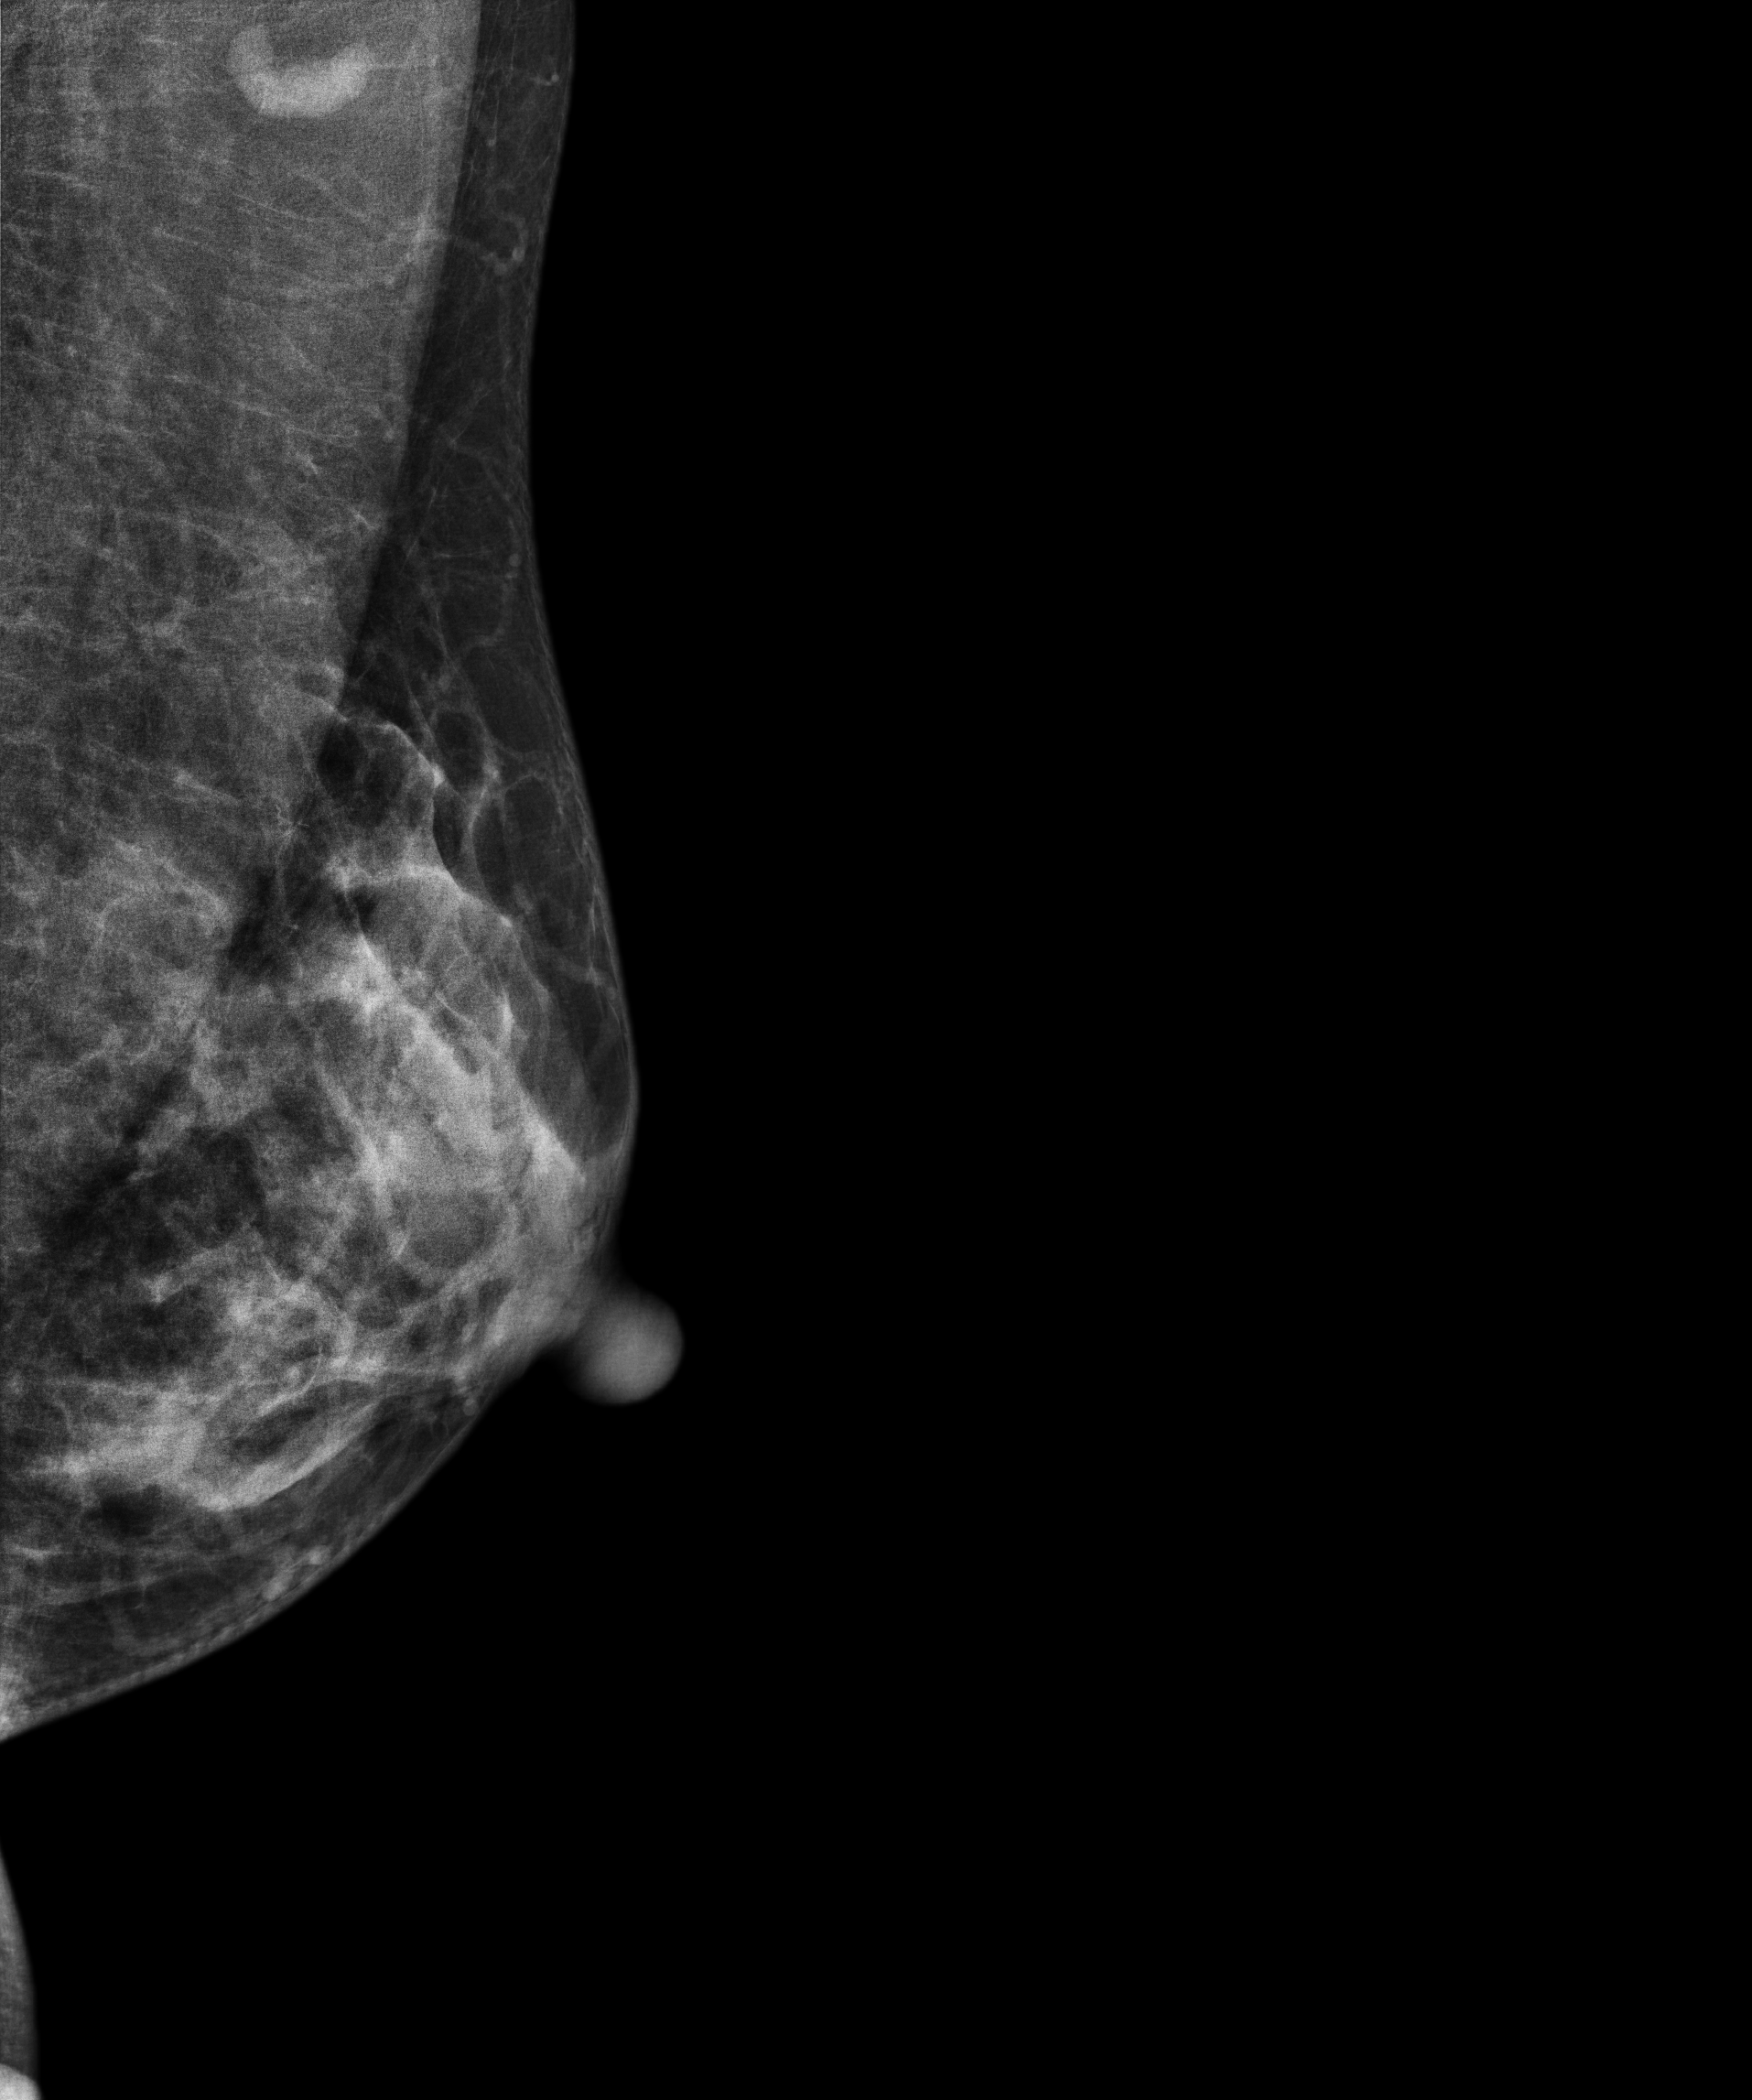
Mammogram — left medio-lateral oblique. Patient age 35.
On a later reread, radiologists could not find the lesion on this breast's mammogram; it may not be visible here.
This breast has a mass, pathology-confirmed malignant. Molecular subtype: luminal B.